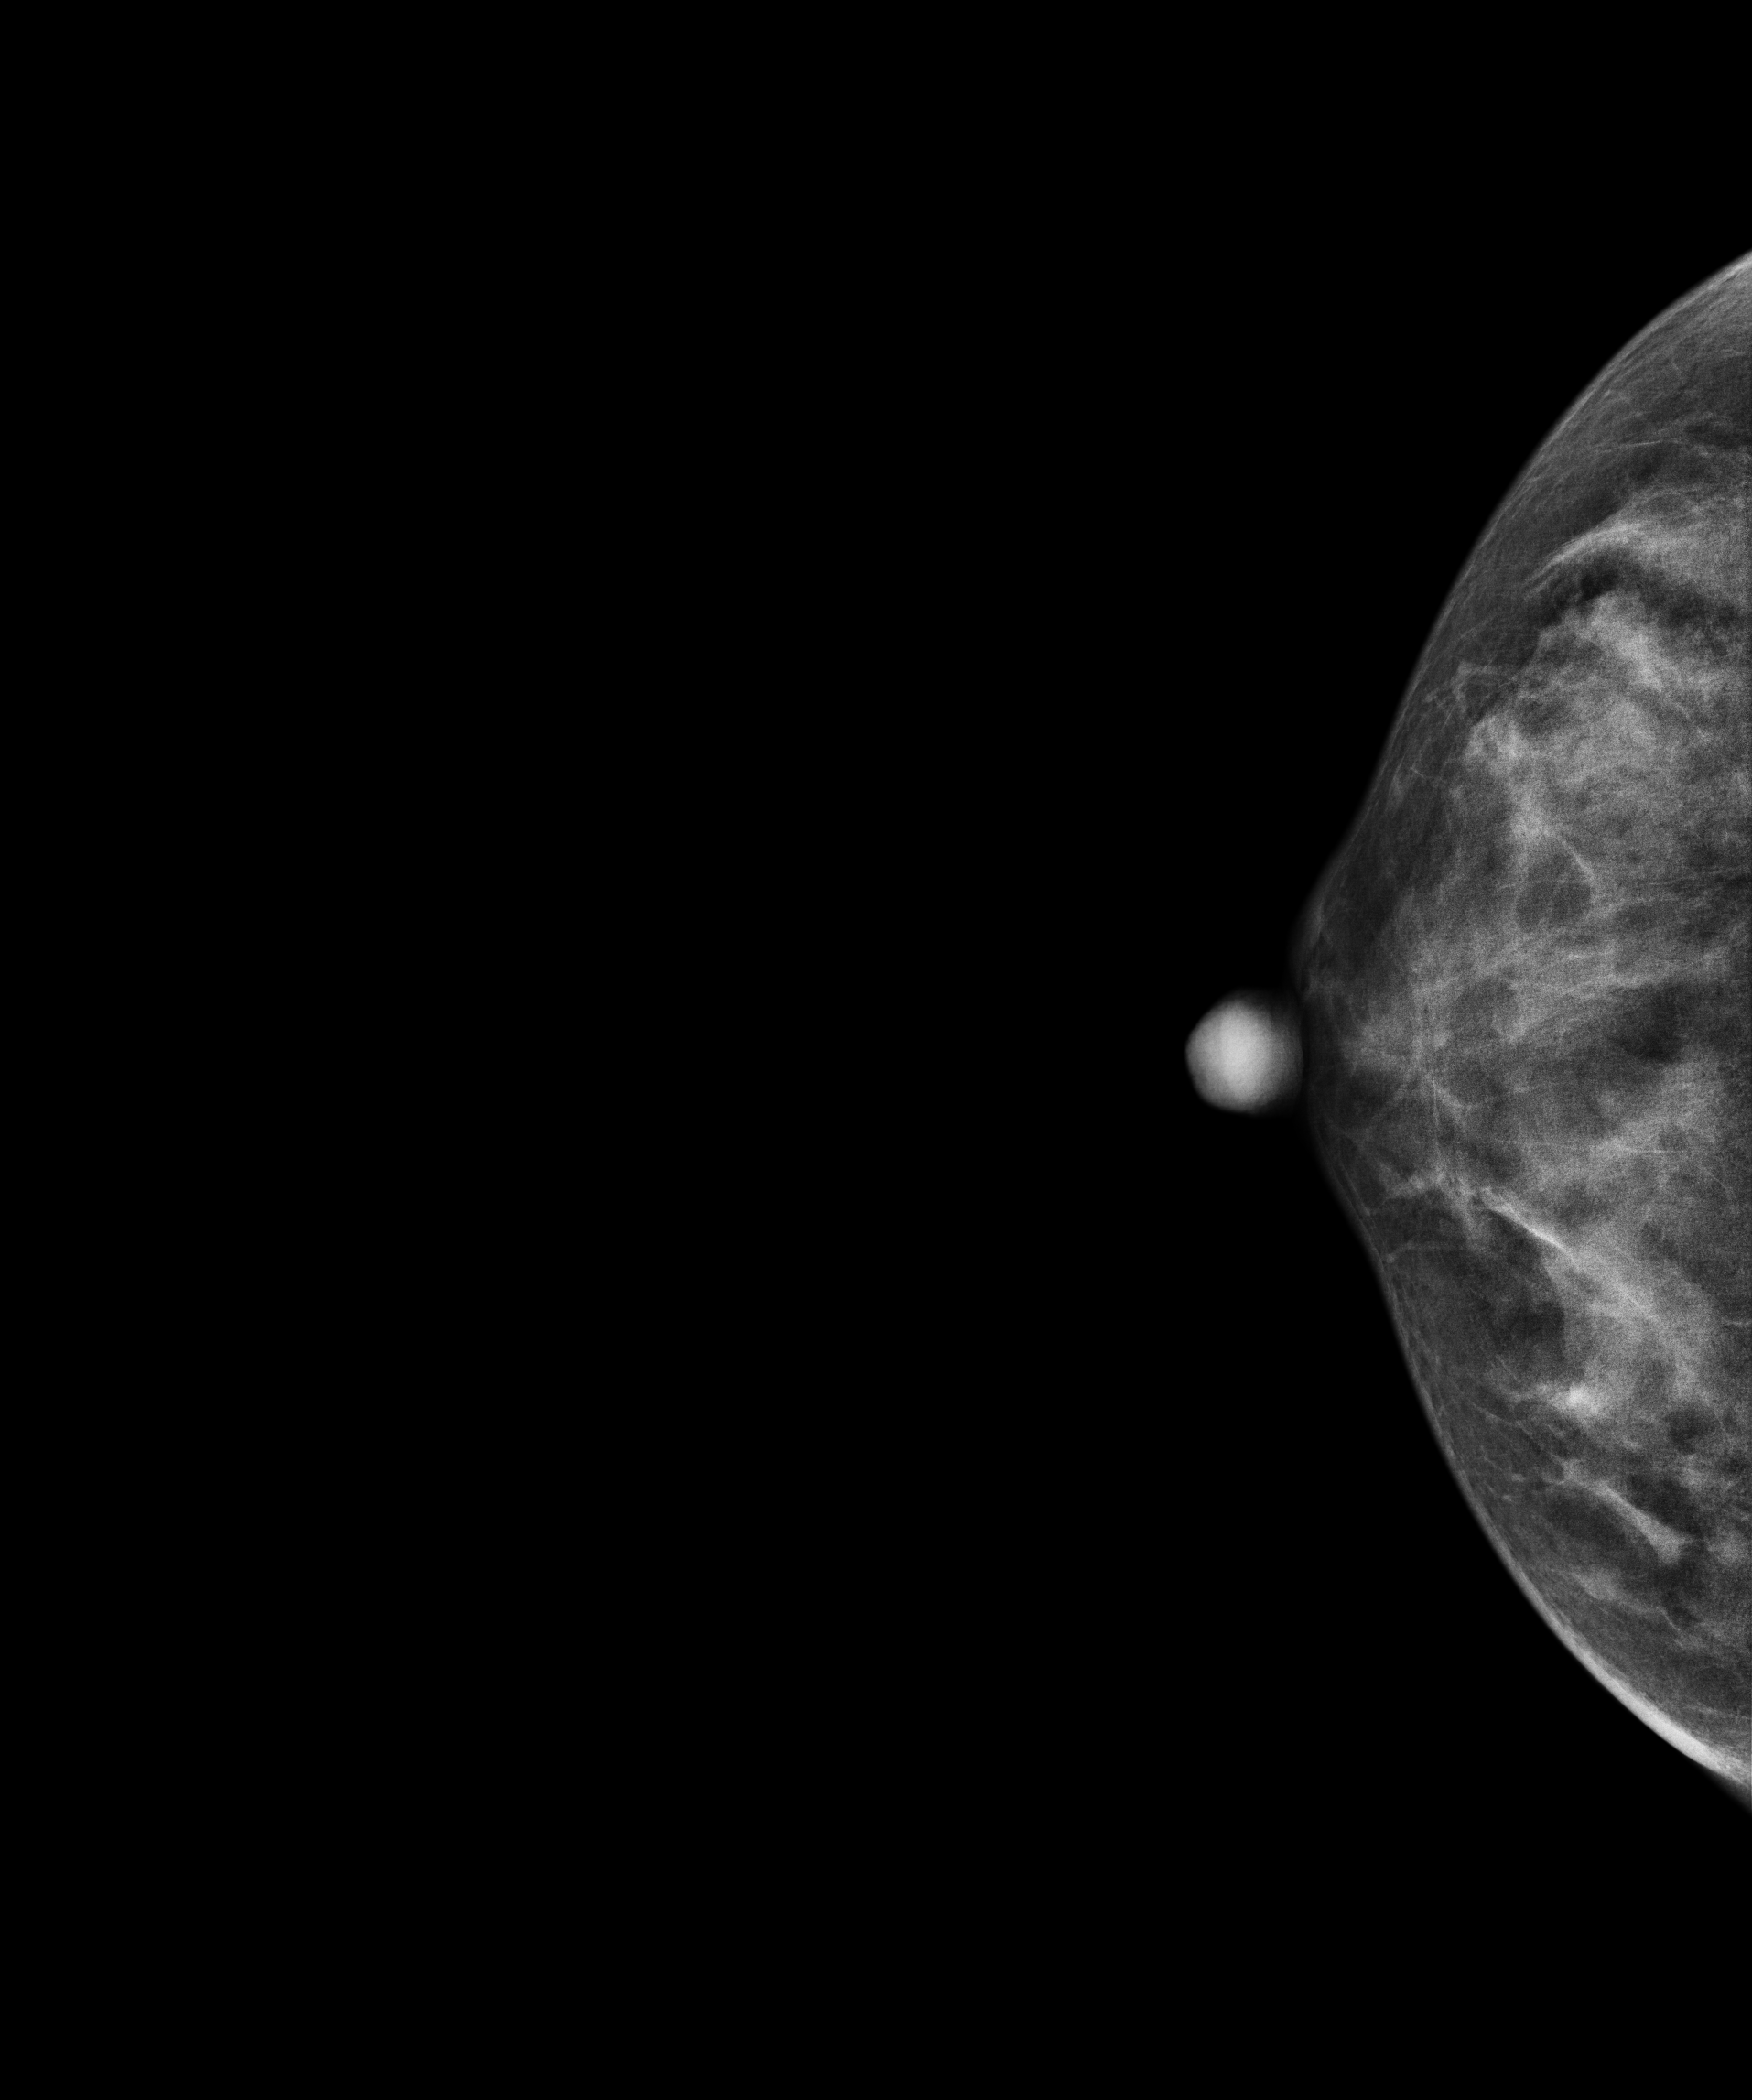
Mammogram, right breast, cranio-caudal view. 42-year-old patient.
Contralateral breast — no documented abnormality on this side.